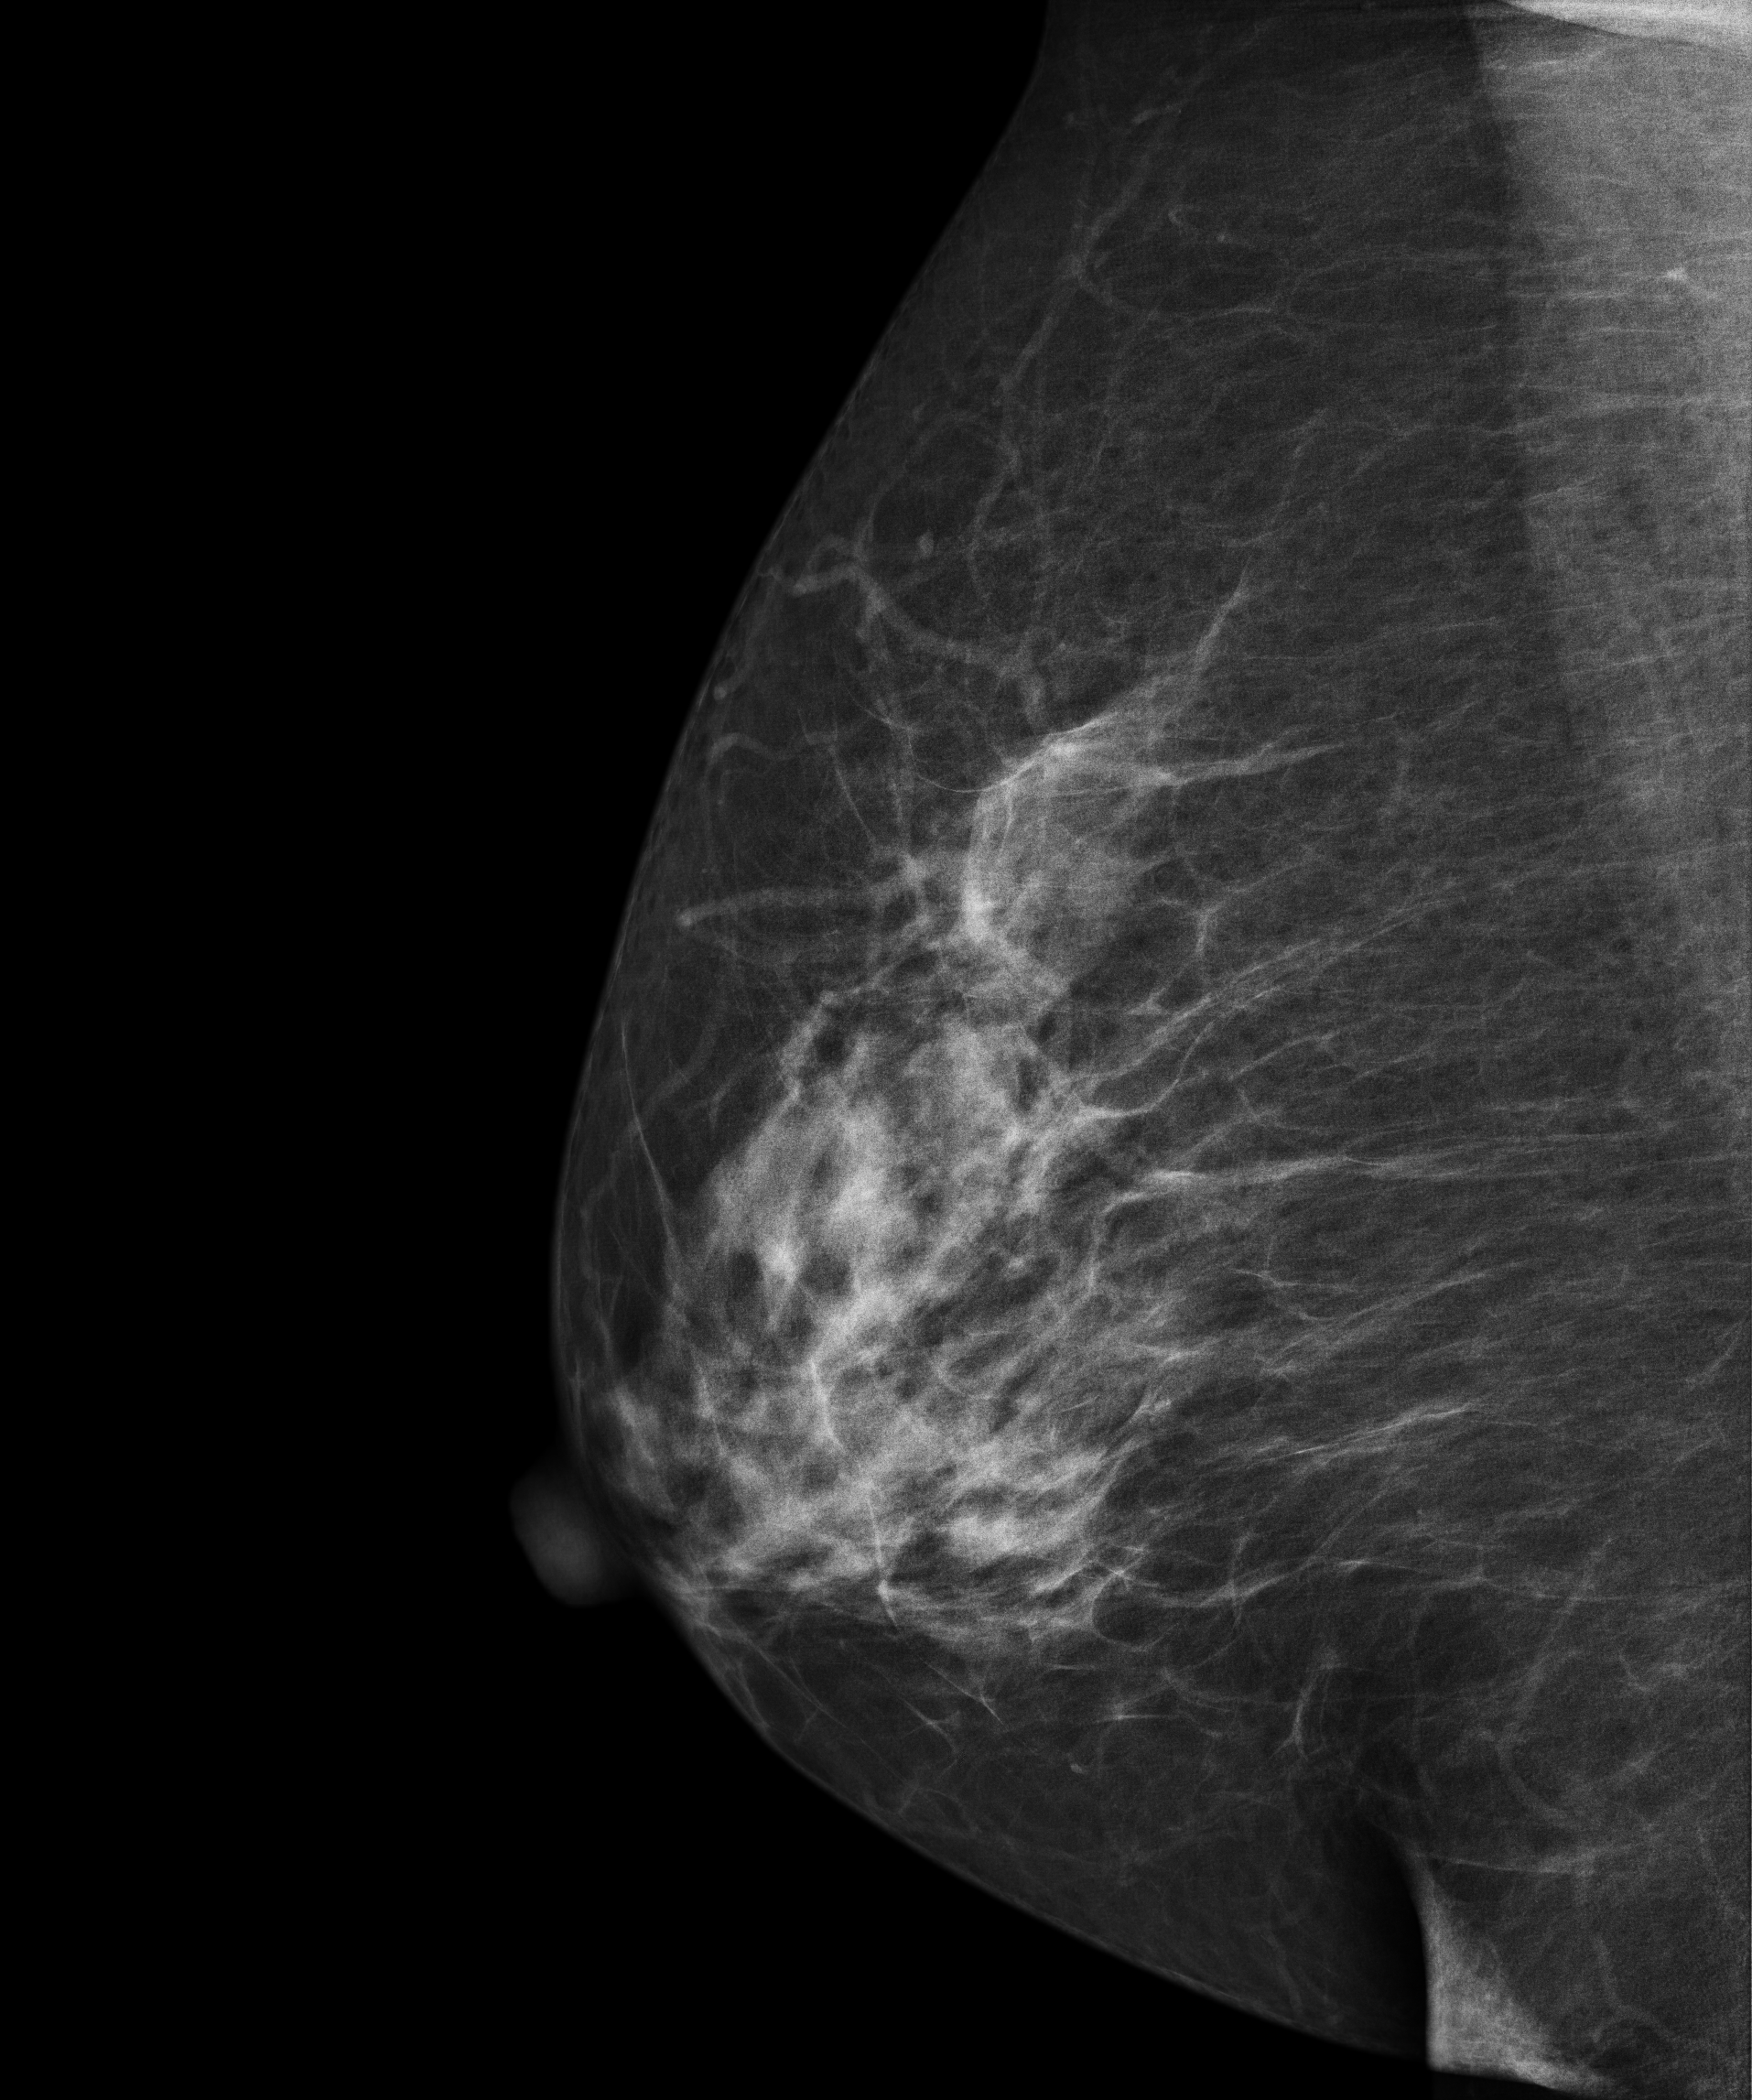
Medio-lateral oblique mammogram of the right breast. 51-year-old patient.
Contralateral breast — no documented abnormality on this side.